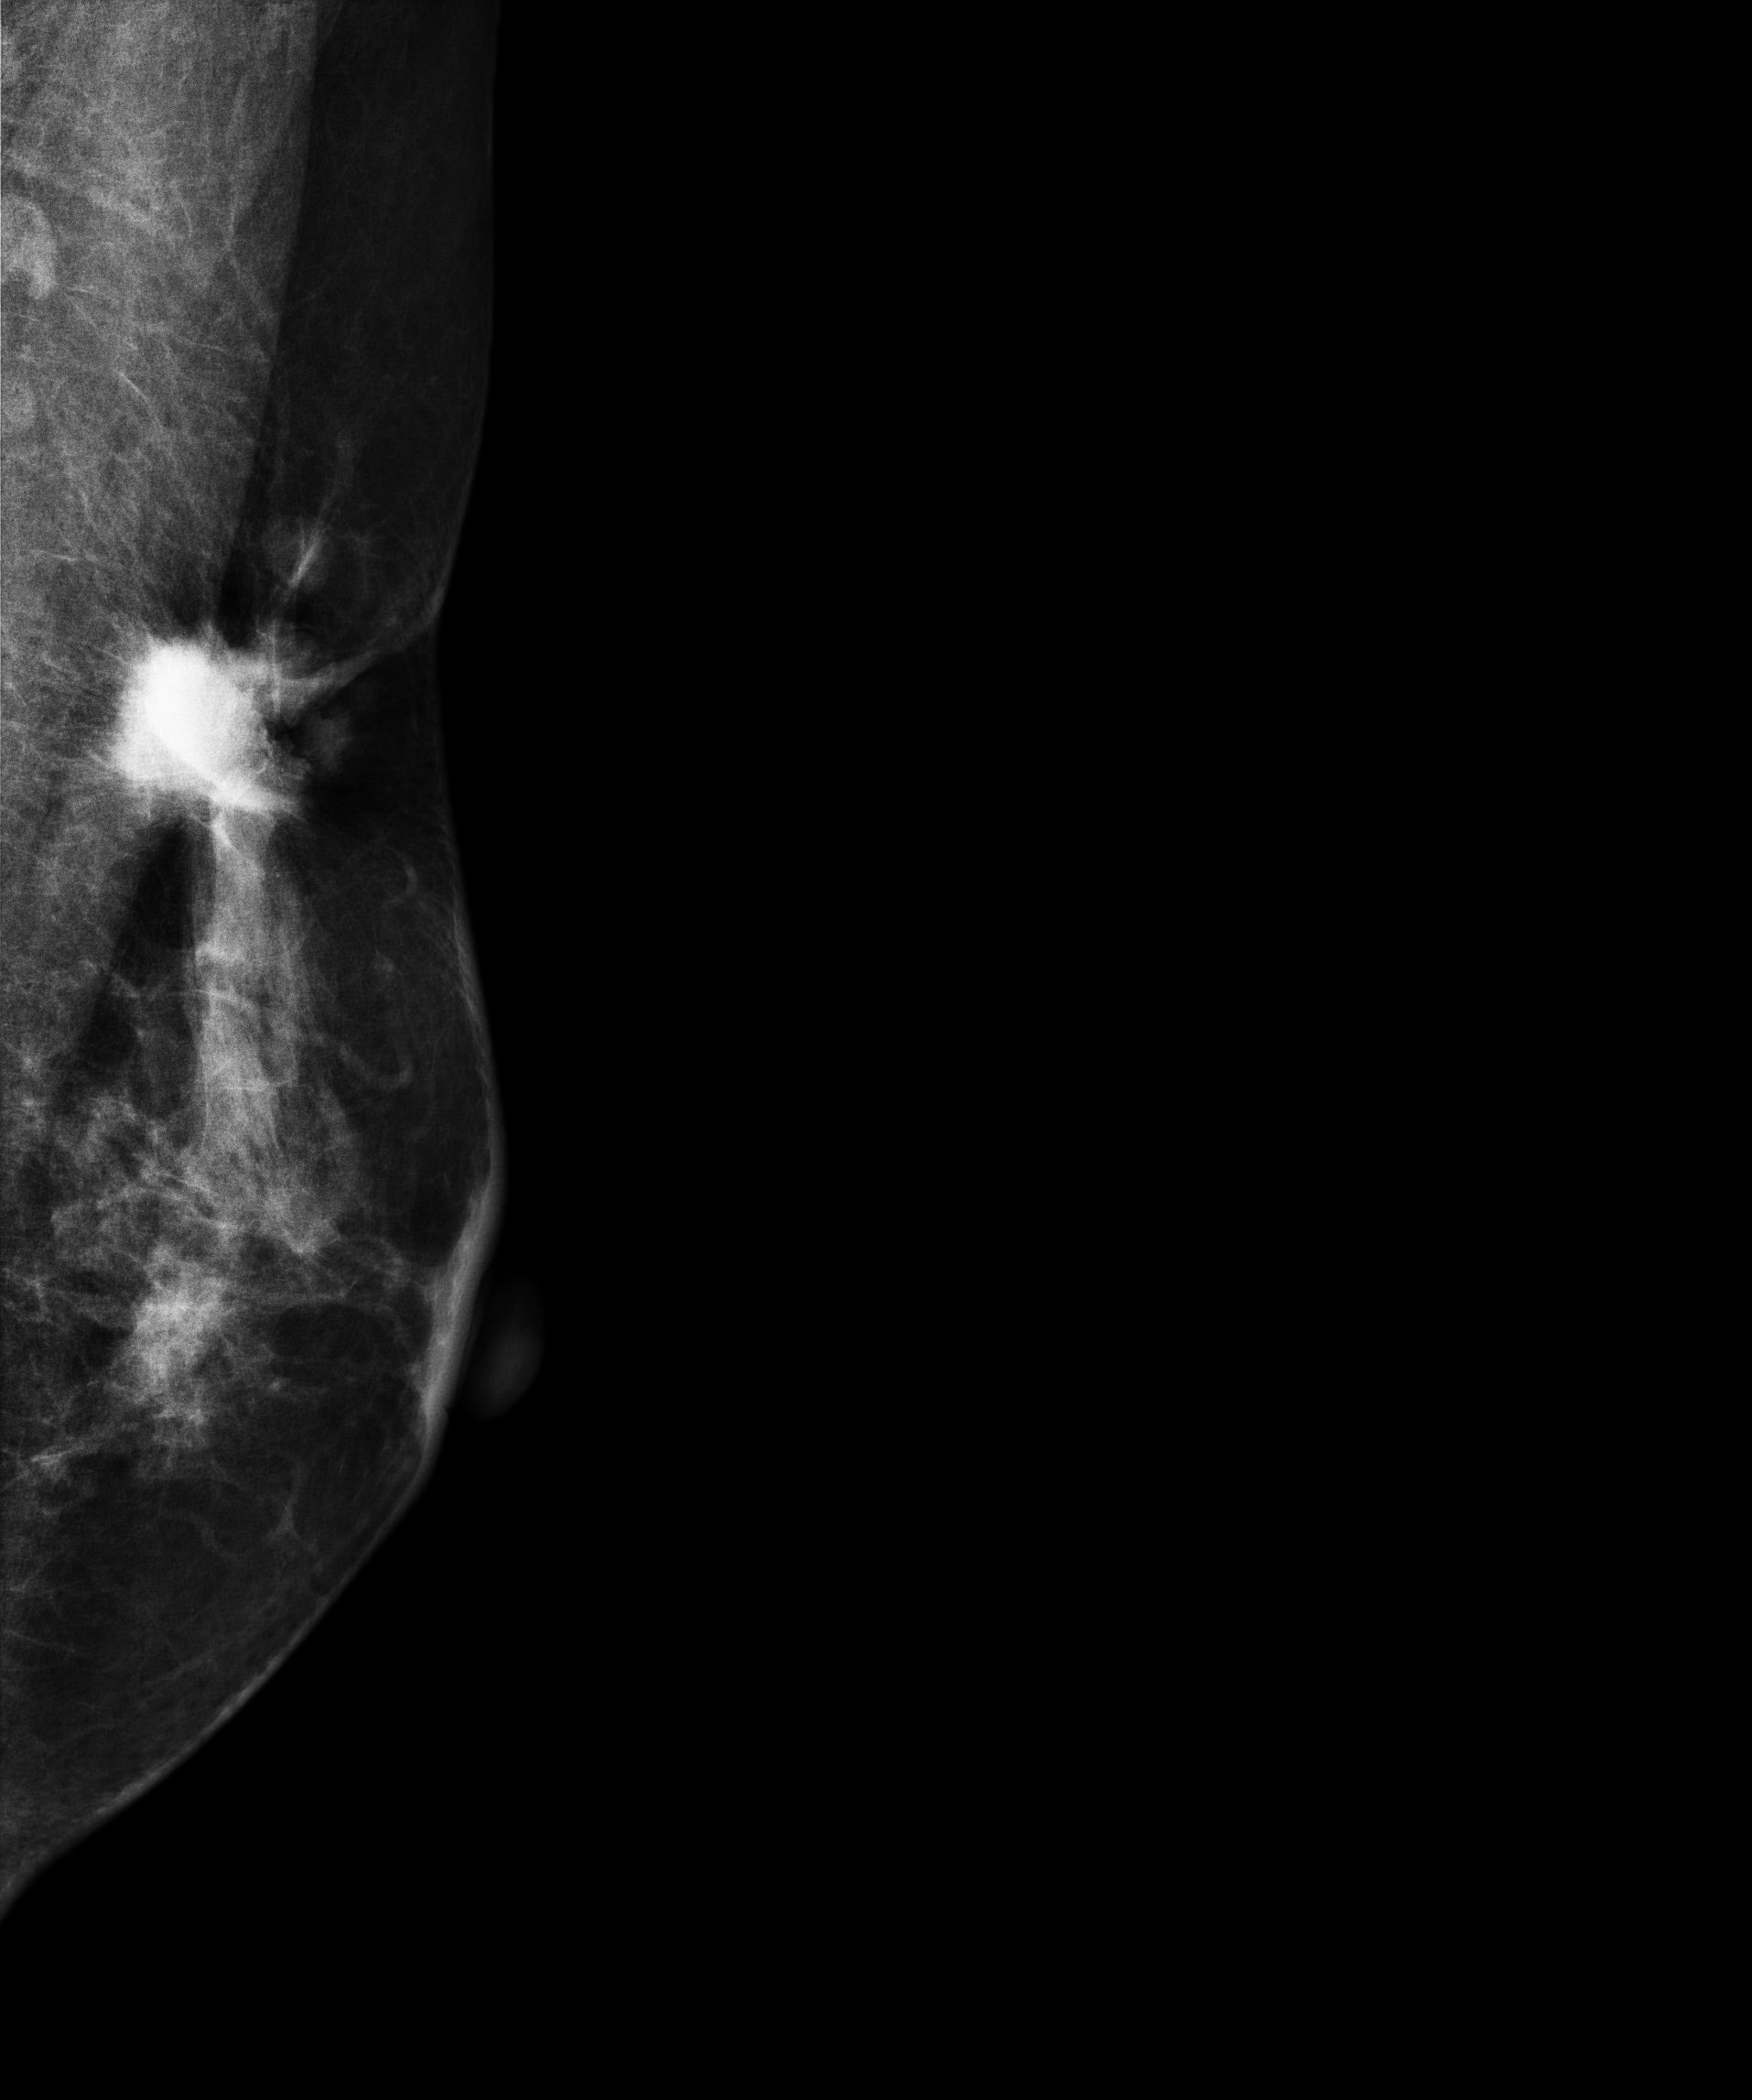
Mammogram, left breast, medio-lateral oblique view. 56-year-old patient.
This breast has a mass, histologically confirmed malignant.